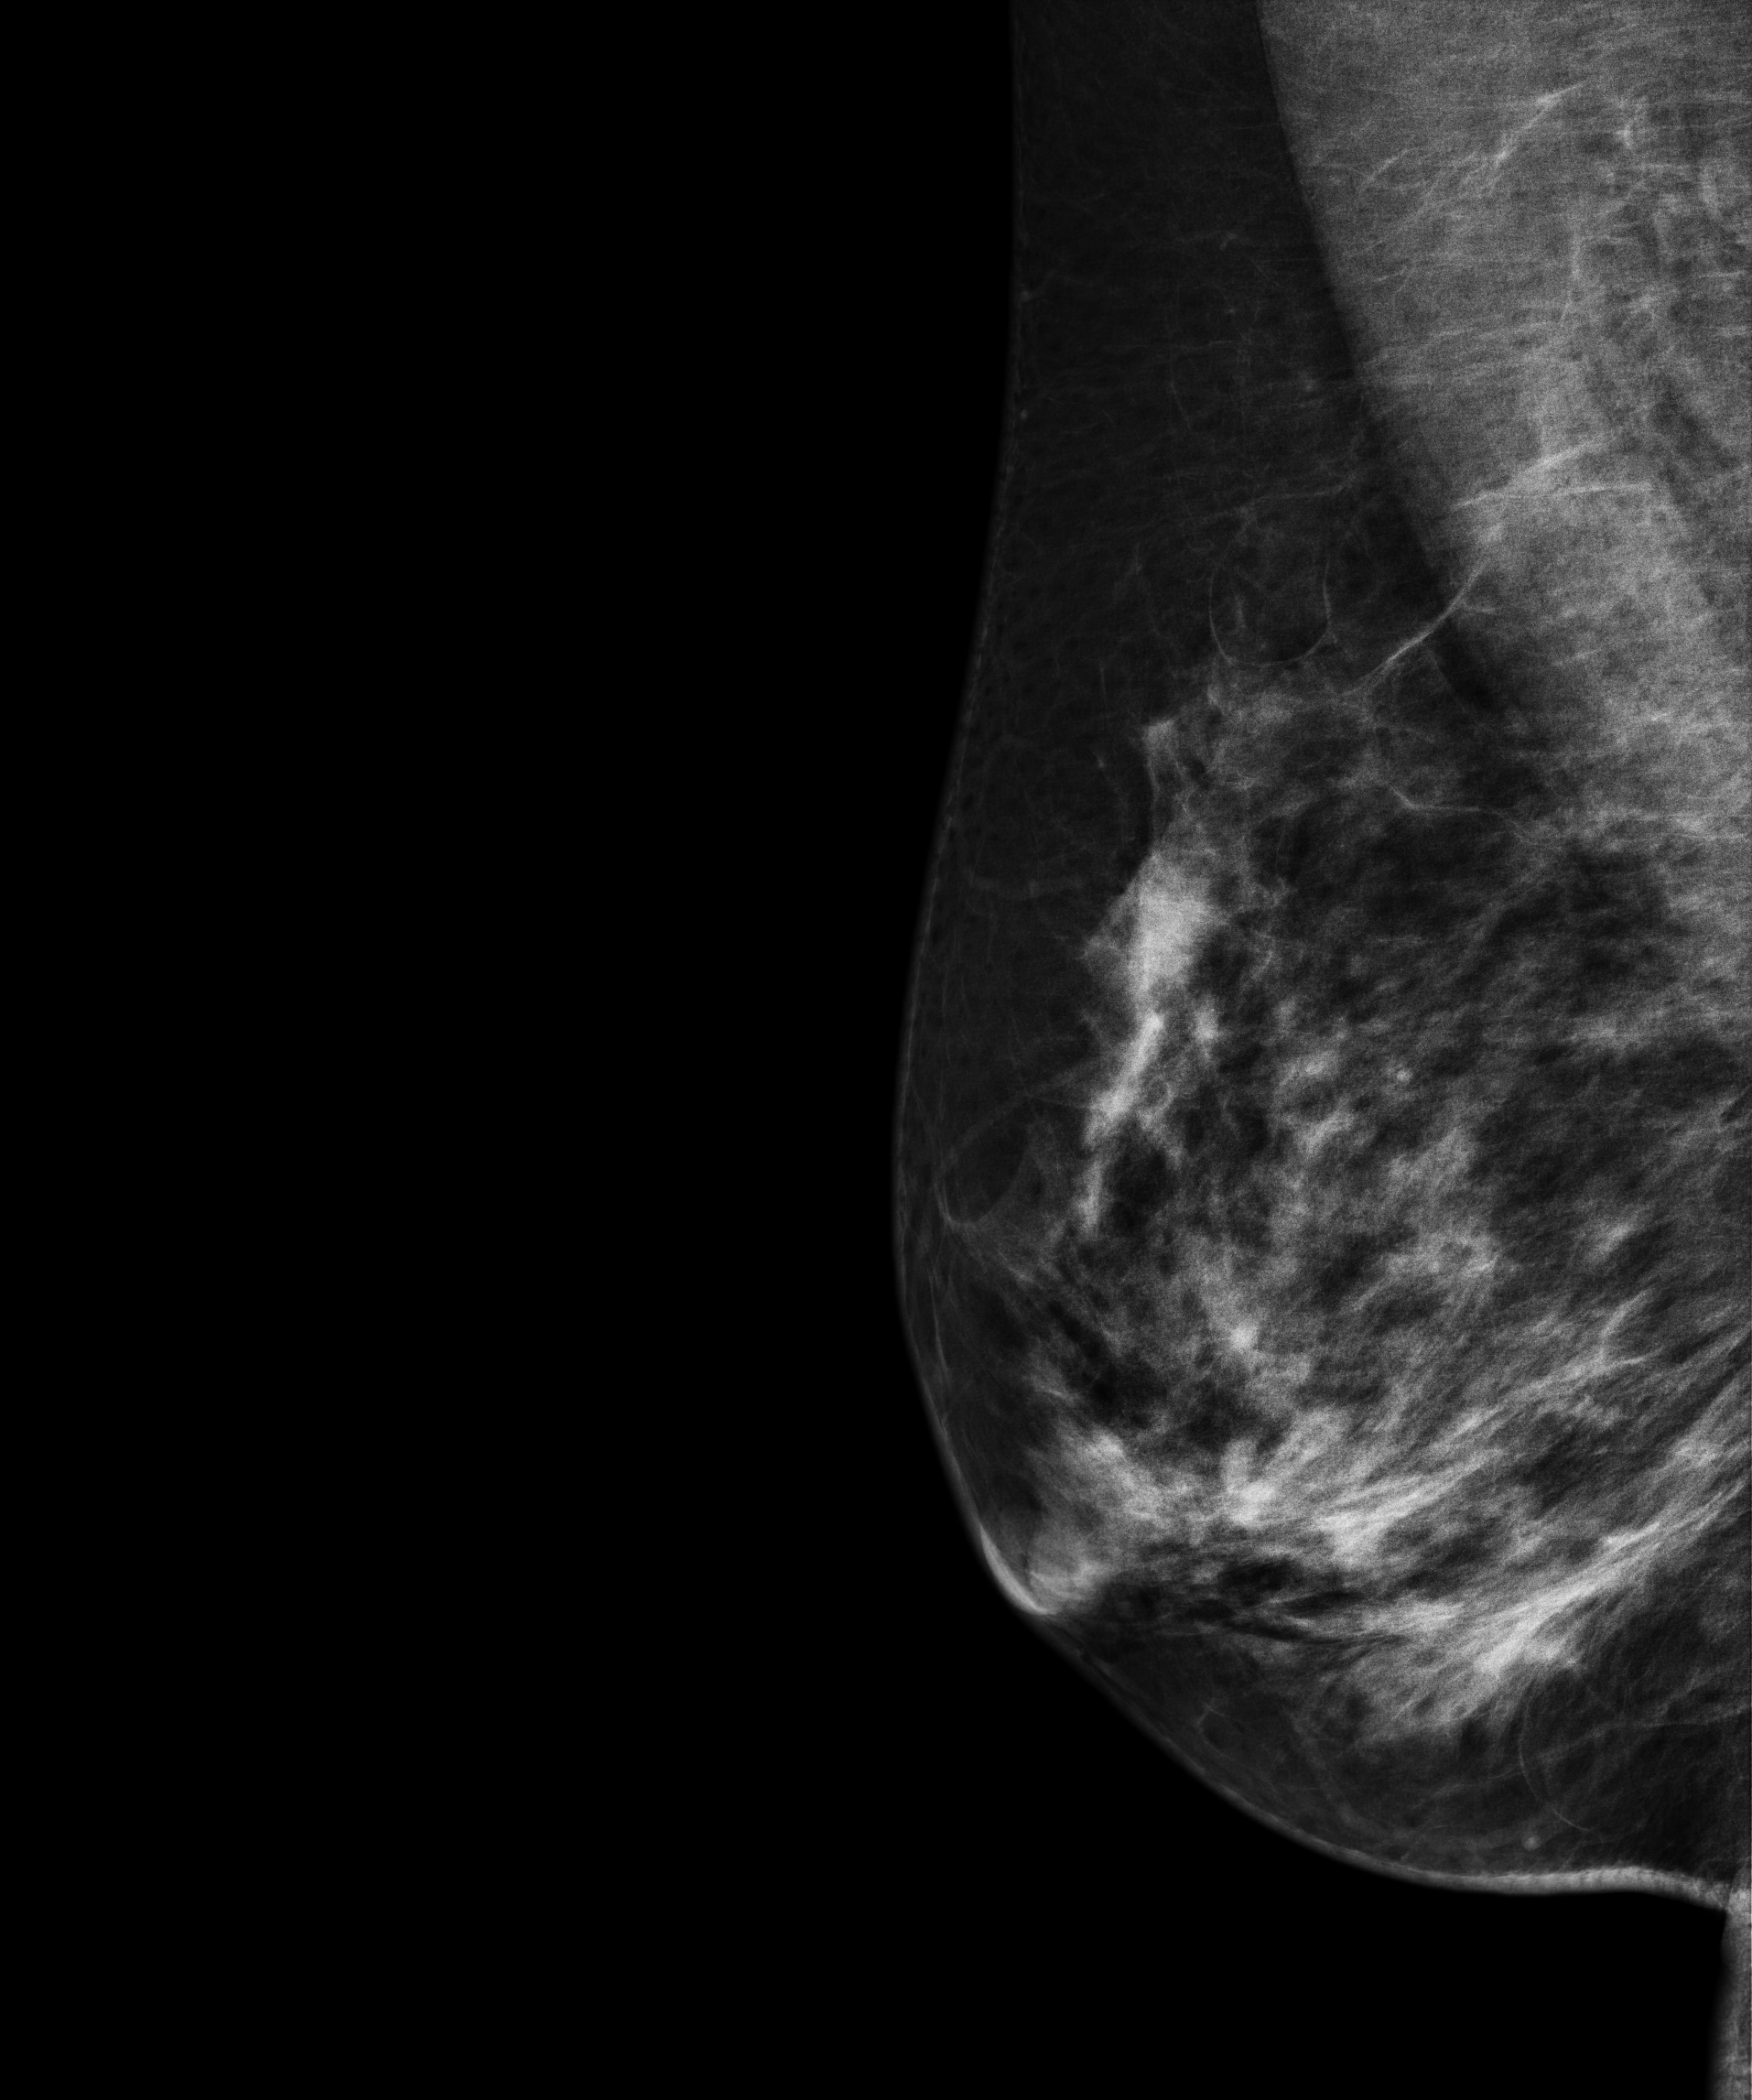
Medio-lateral oblique mammogram of the right breast. Patient age 52.
This breast has a mass, biopsy-proven malignant.